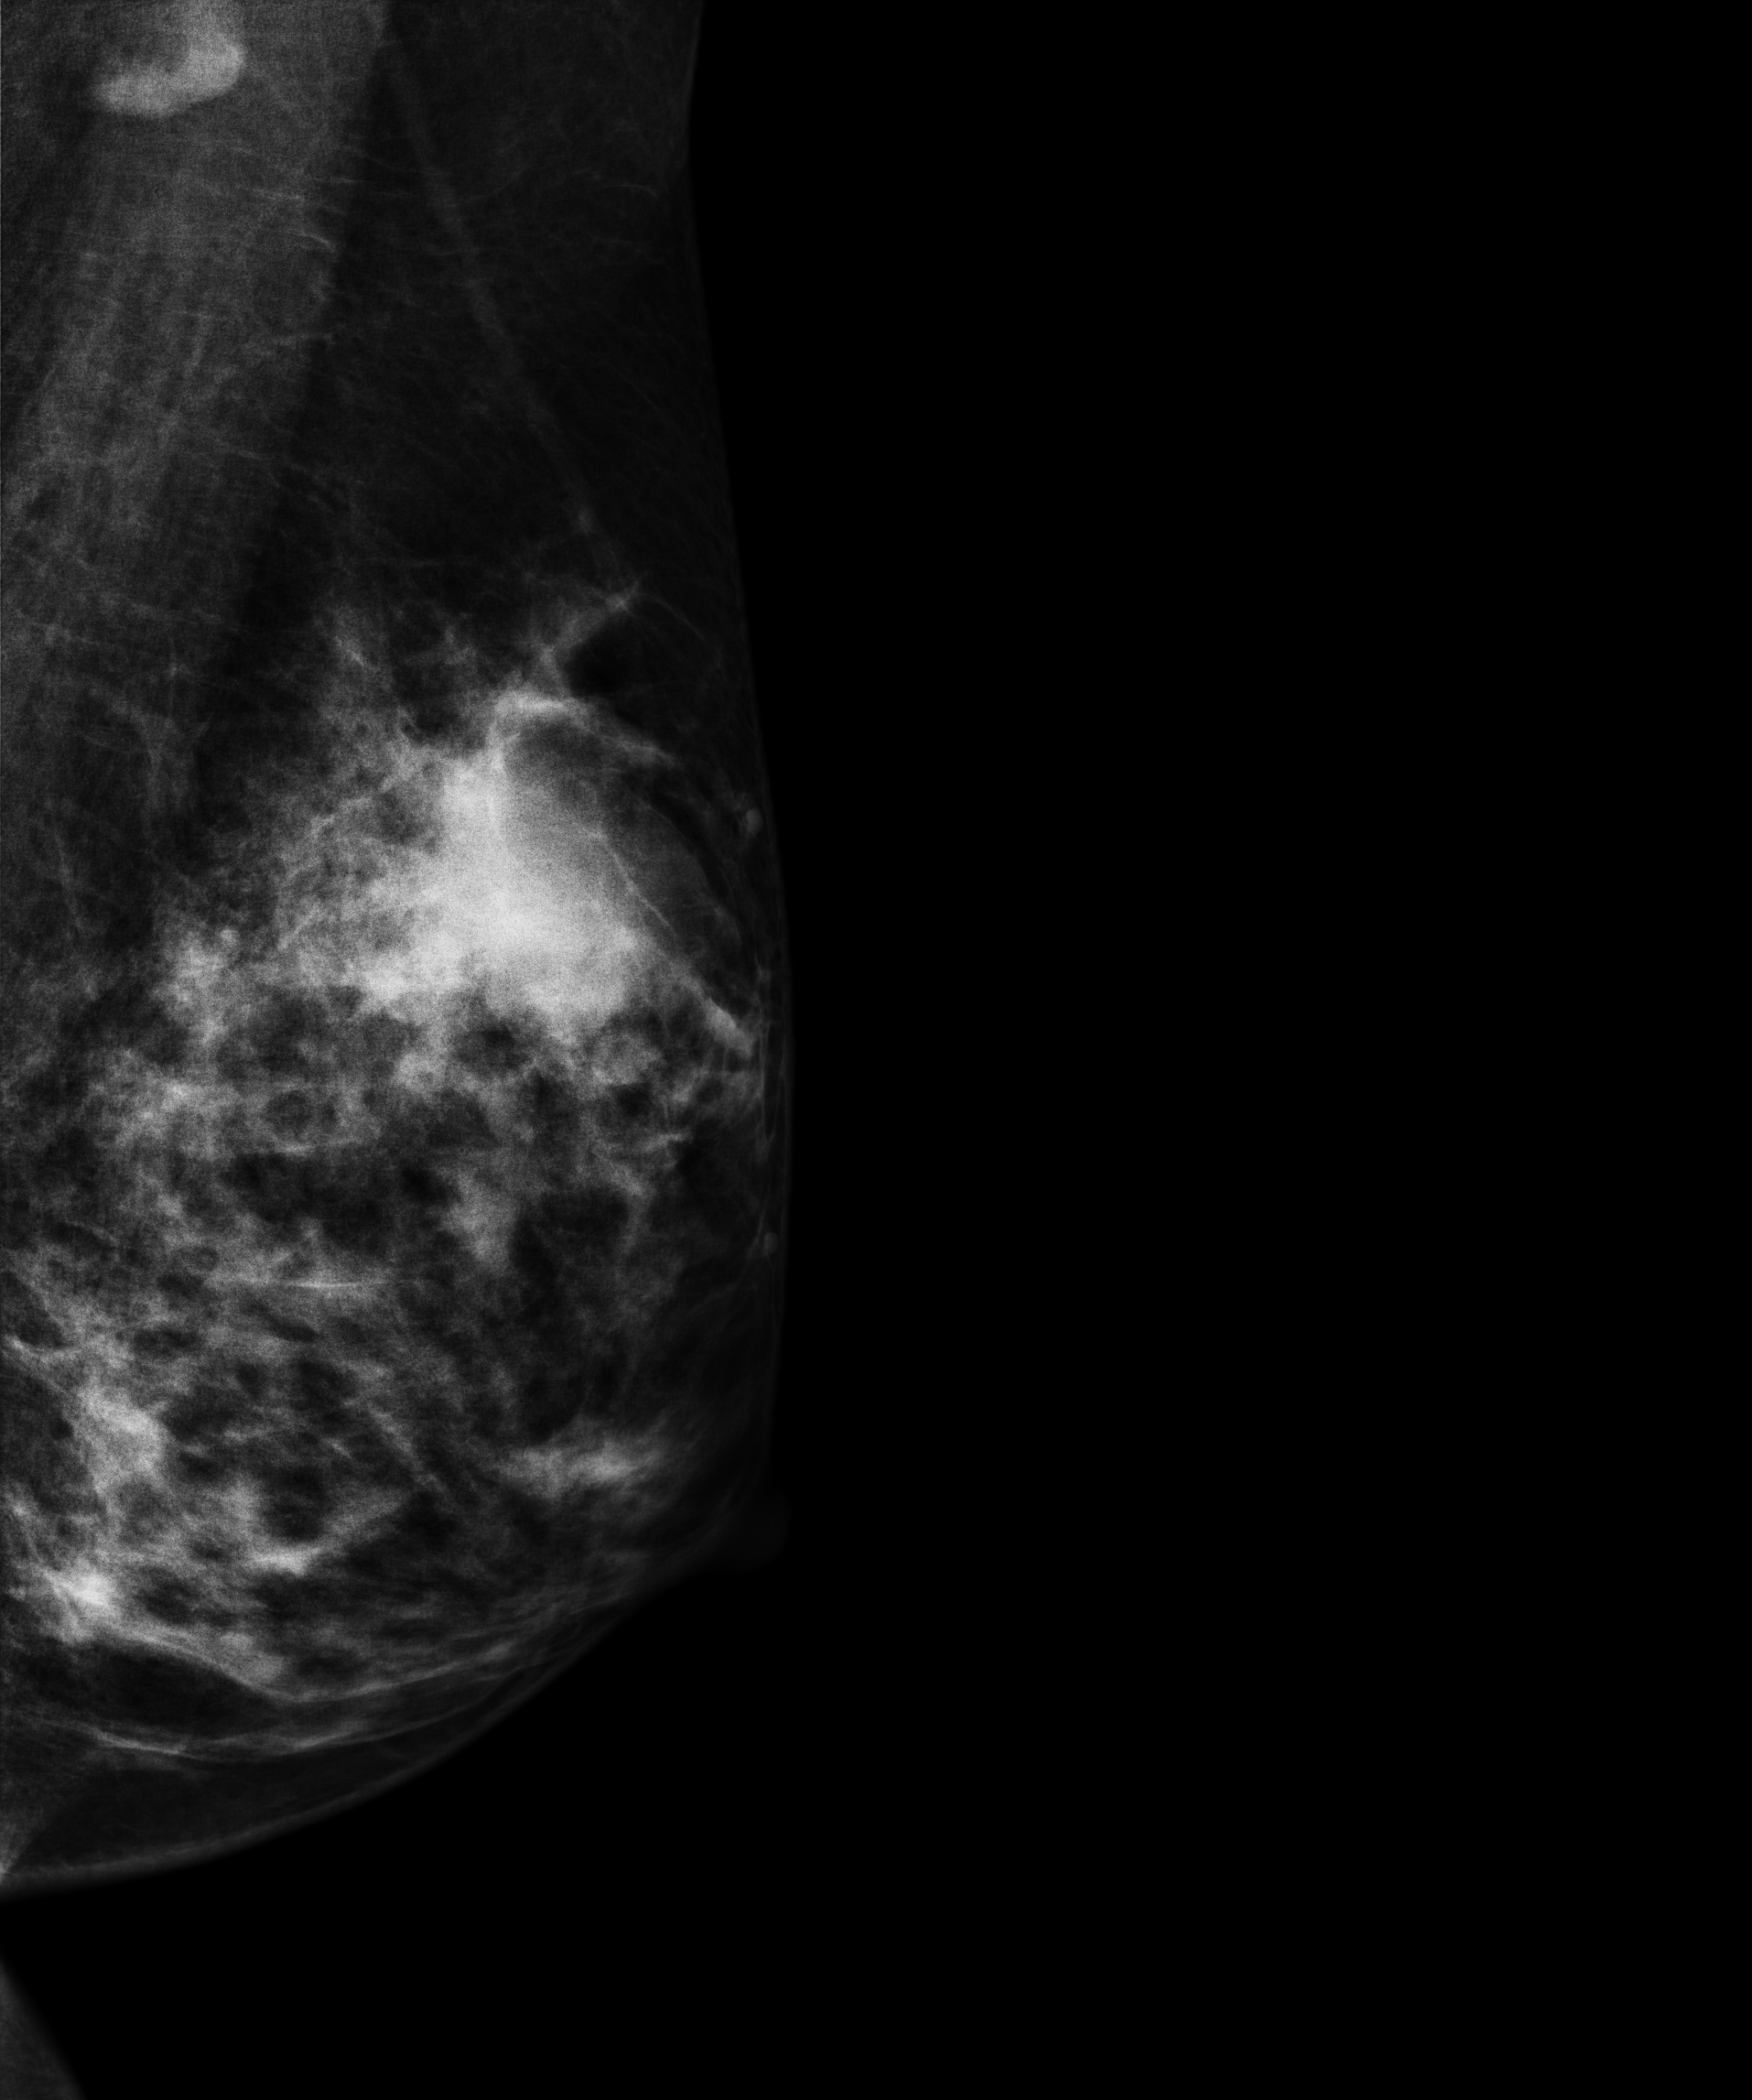
Mammogram, left breast, medio-lateral oblique view. 37-year-old patient.
This breast has a mass, biopsy-proven malignant.